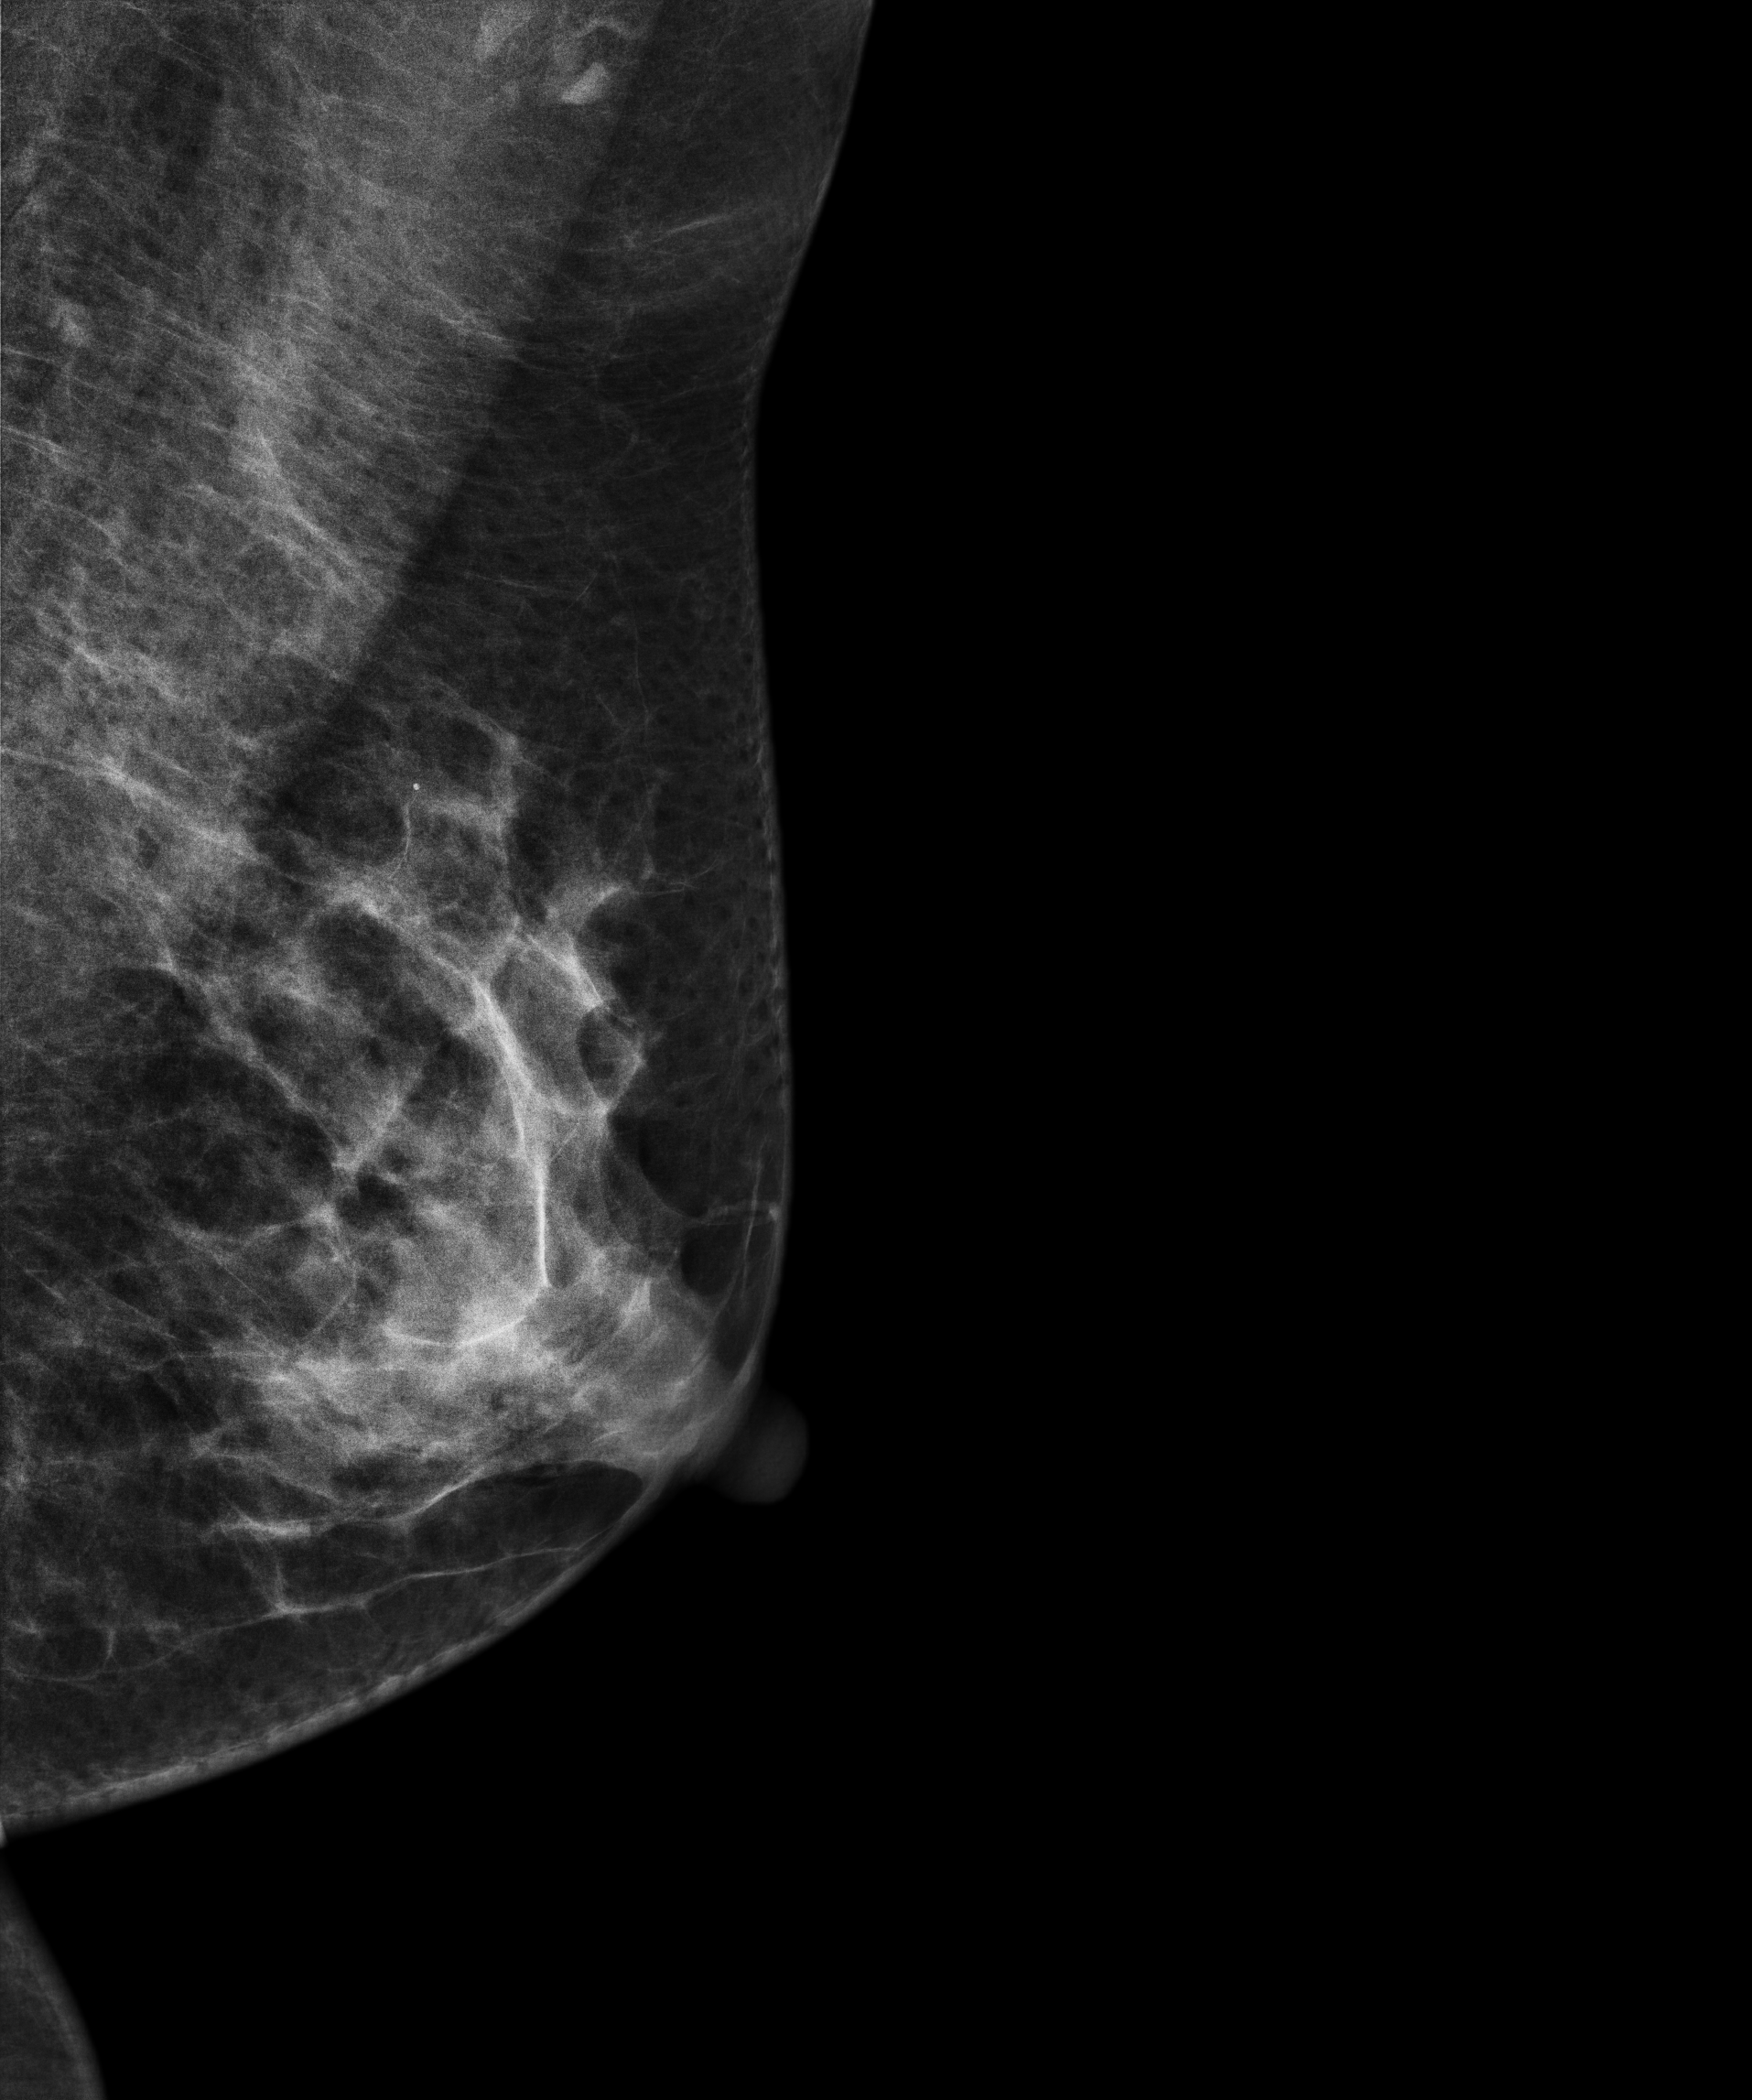
Mammogram, left breast, MLO view. 51-year-old patient.
Contralateral breast — no documented abnormality on this side.